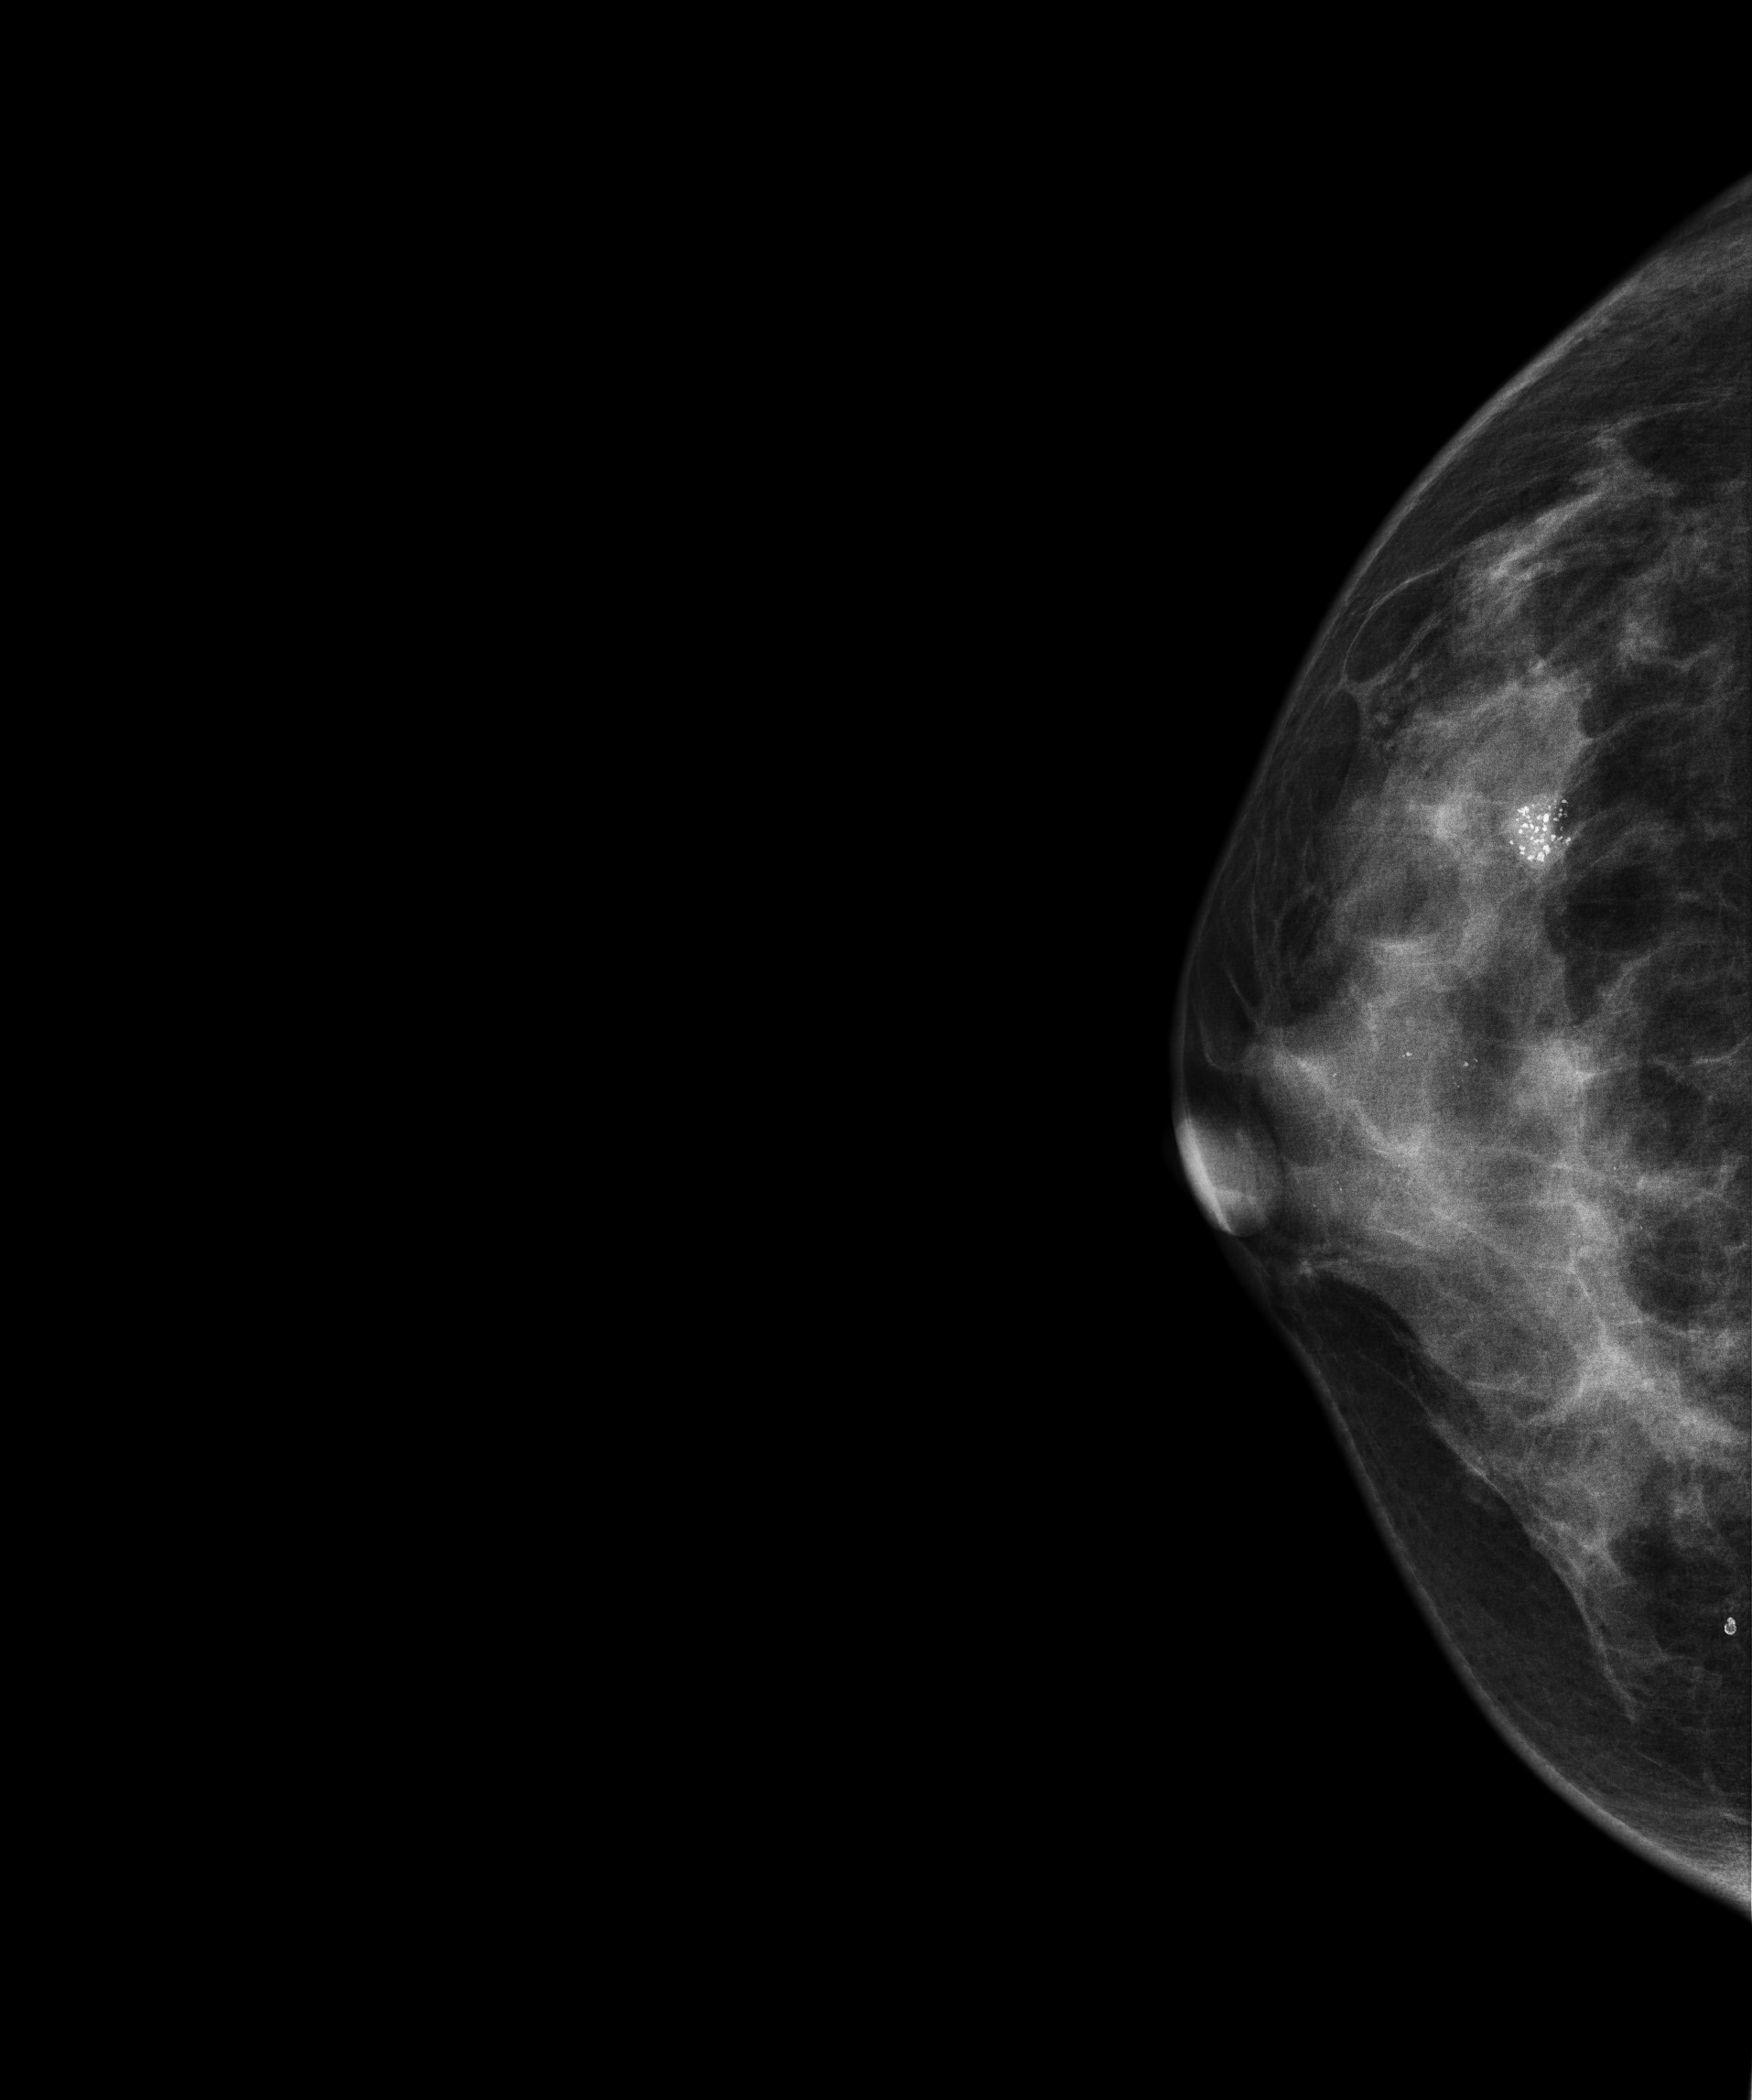
Digital mammography. Right breast, cranio-caudal projection. Patient age 33.
This breast has a mass and calcifications, pathology-confirmed benign.